Mammogram, right breast, cranio-caudal view. 56 y/o patient.
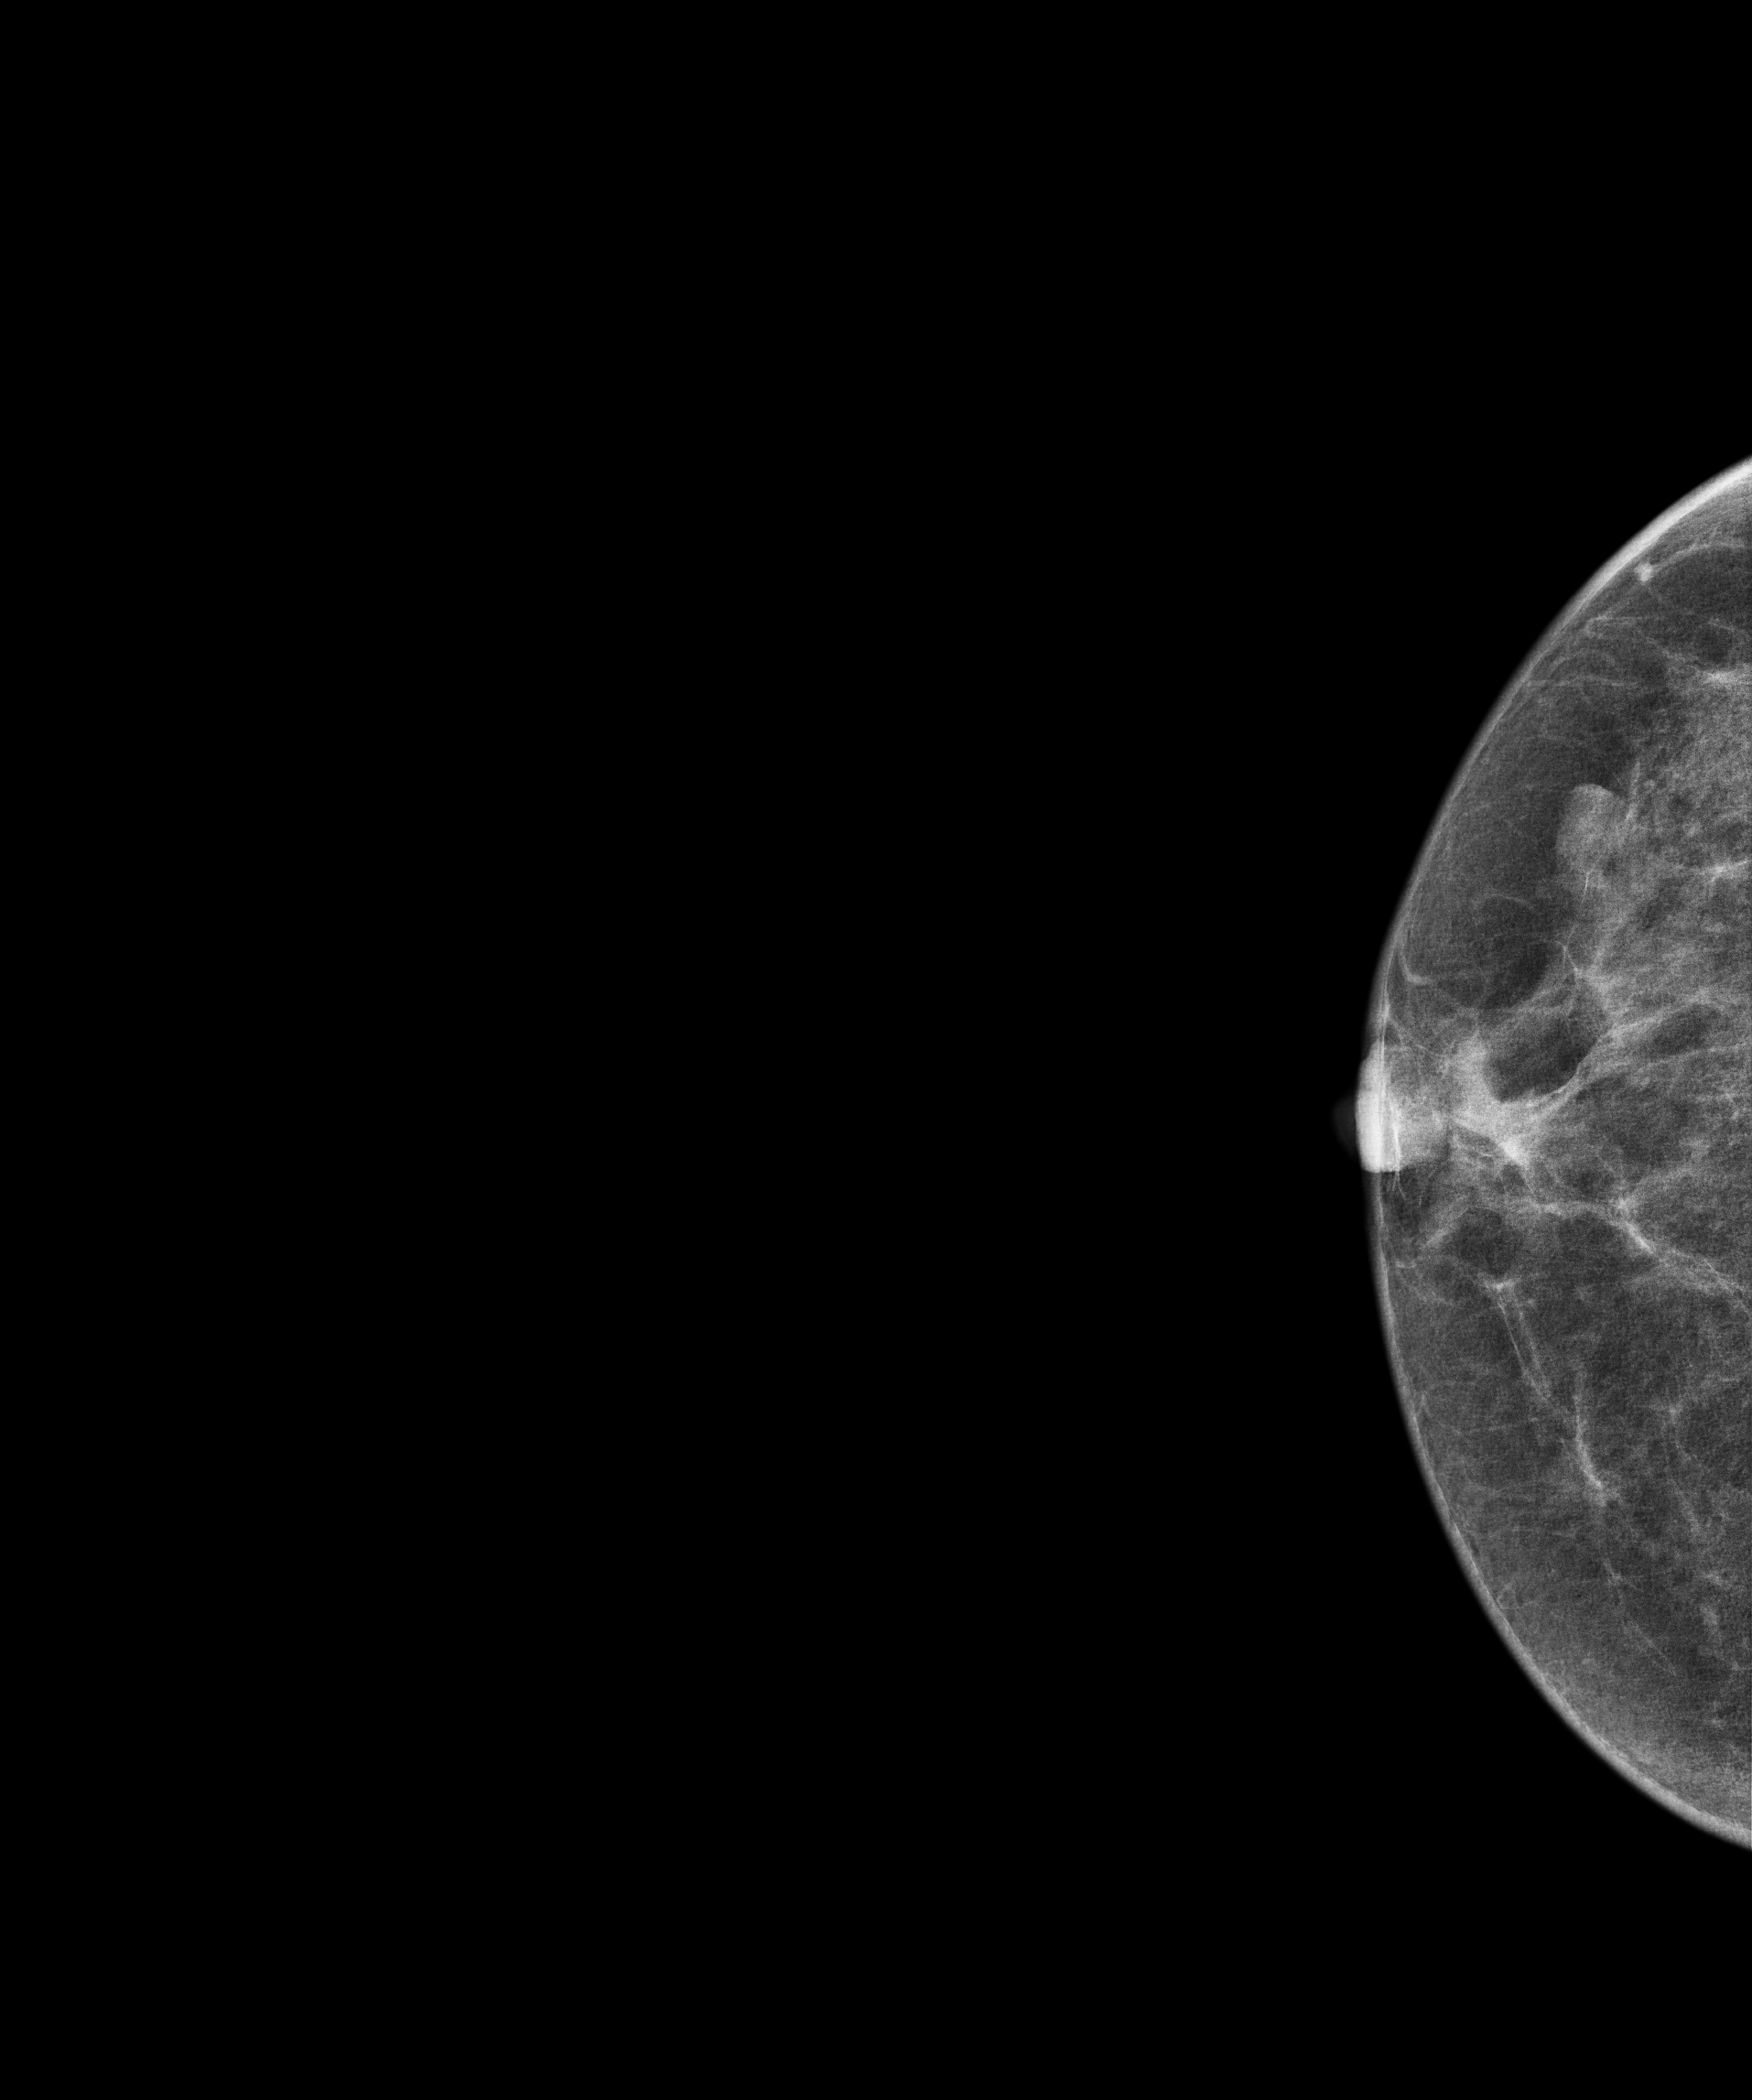
Contralateral breast — no documented abnormality on this side.